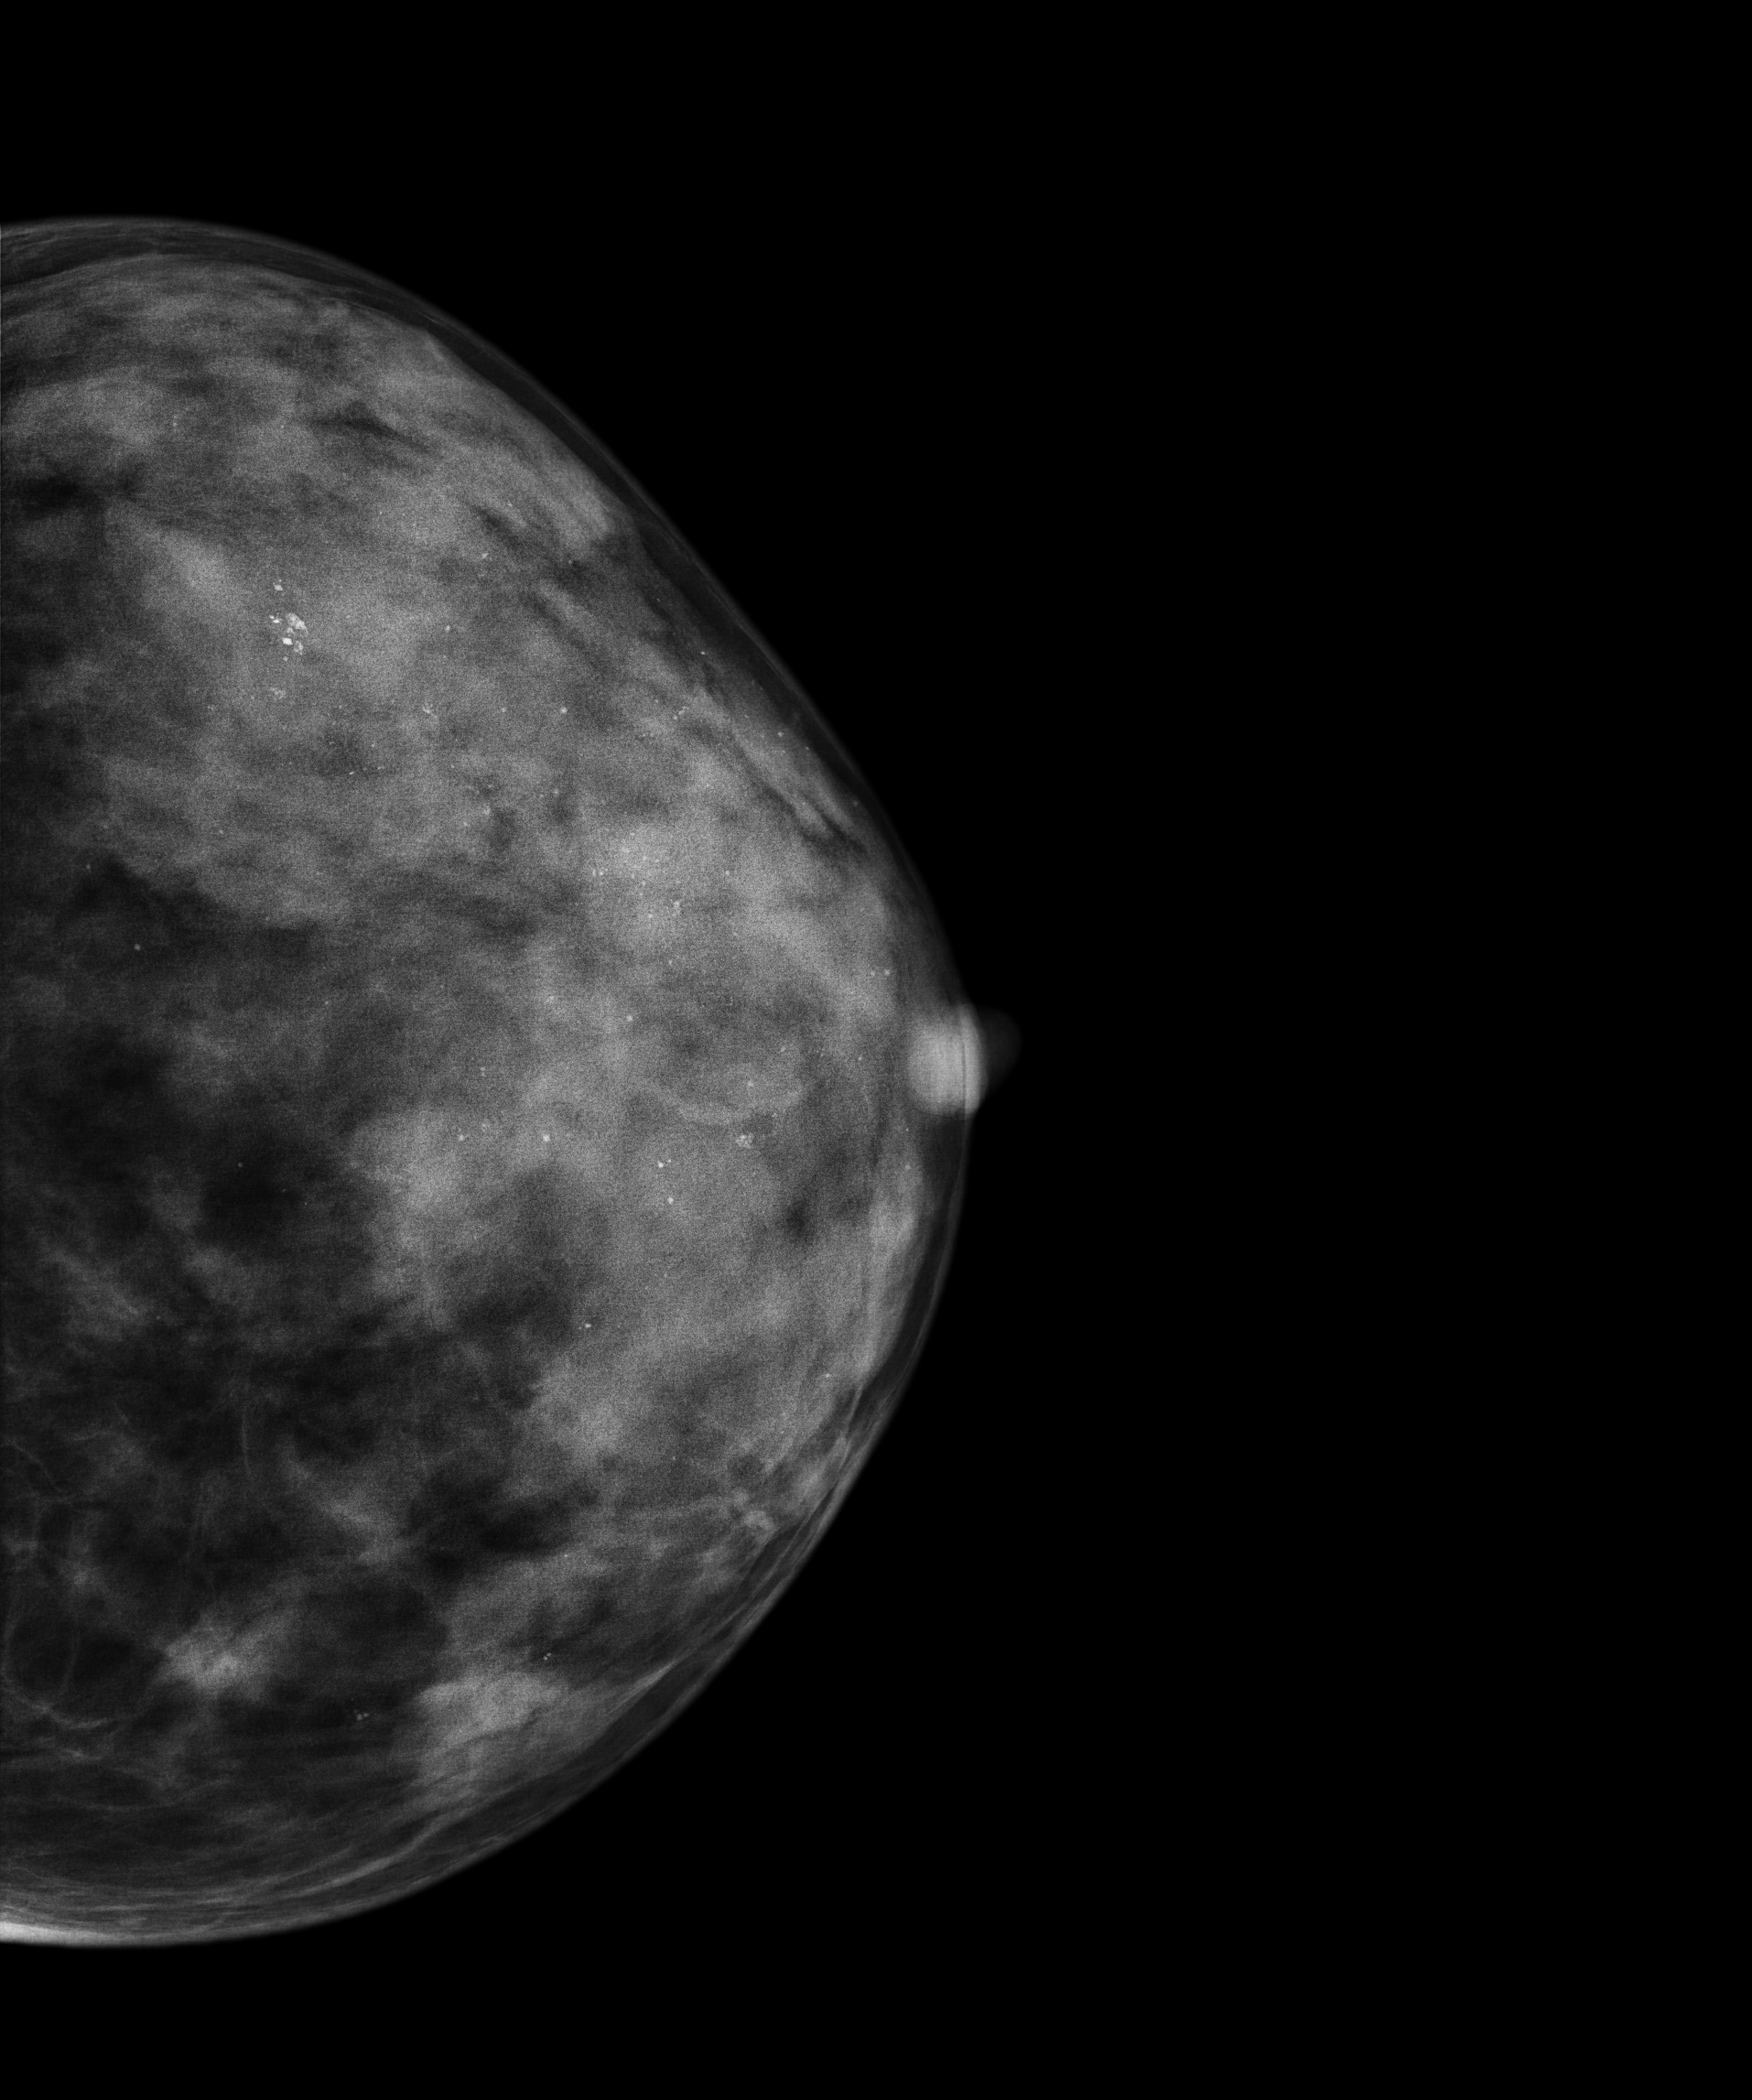
Left-breast mammogram, CC. 36 y/o patient.
This breast has calcifications, biopsy-proven benign.